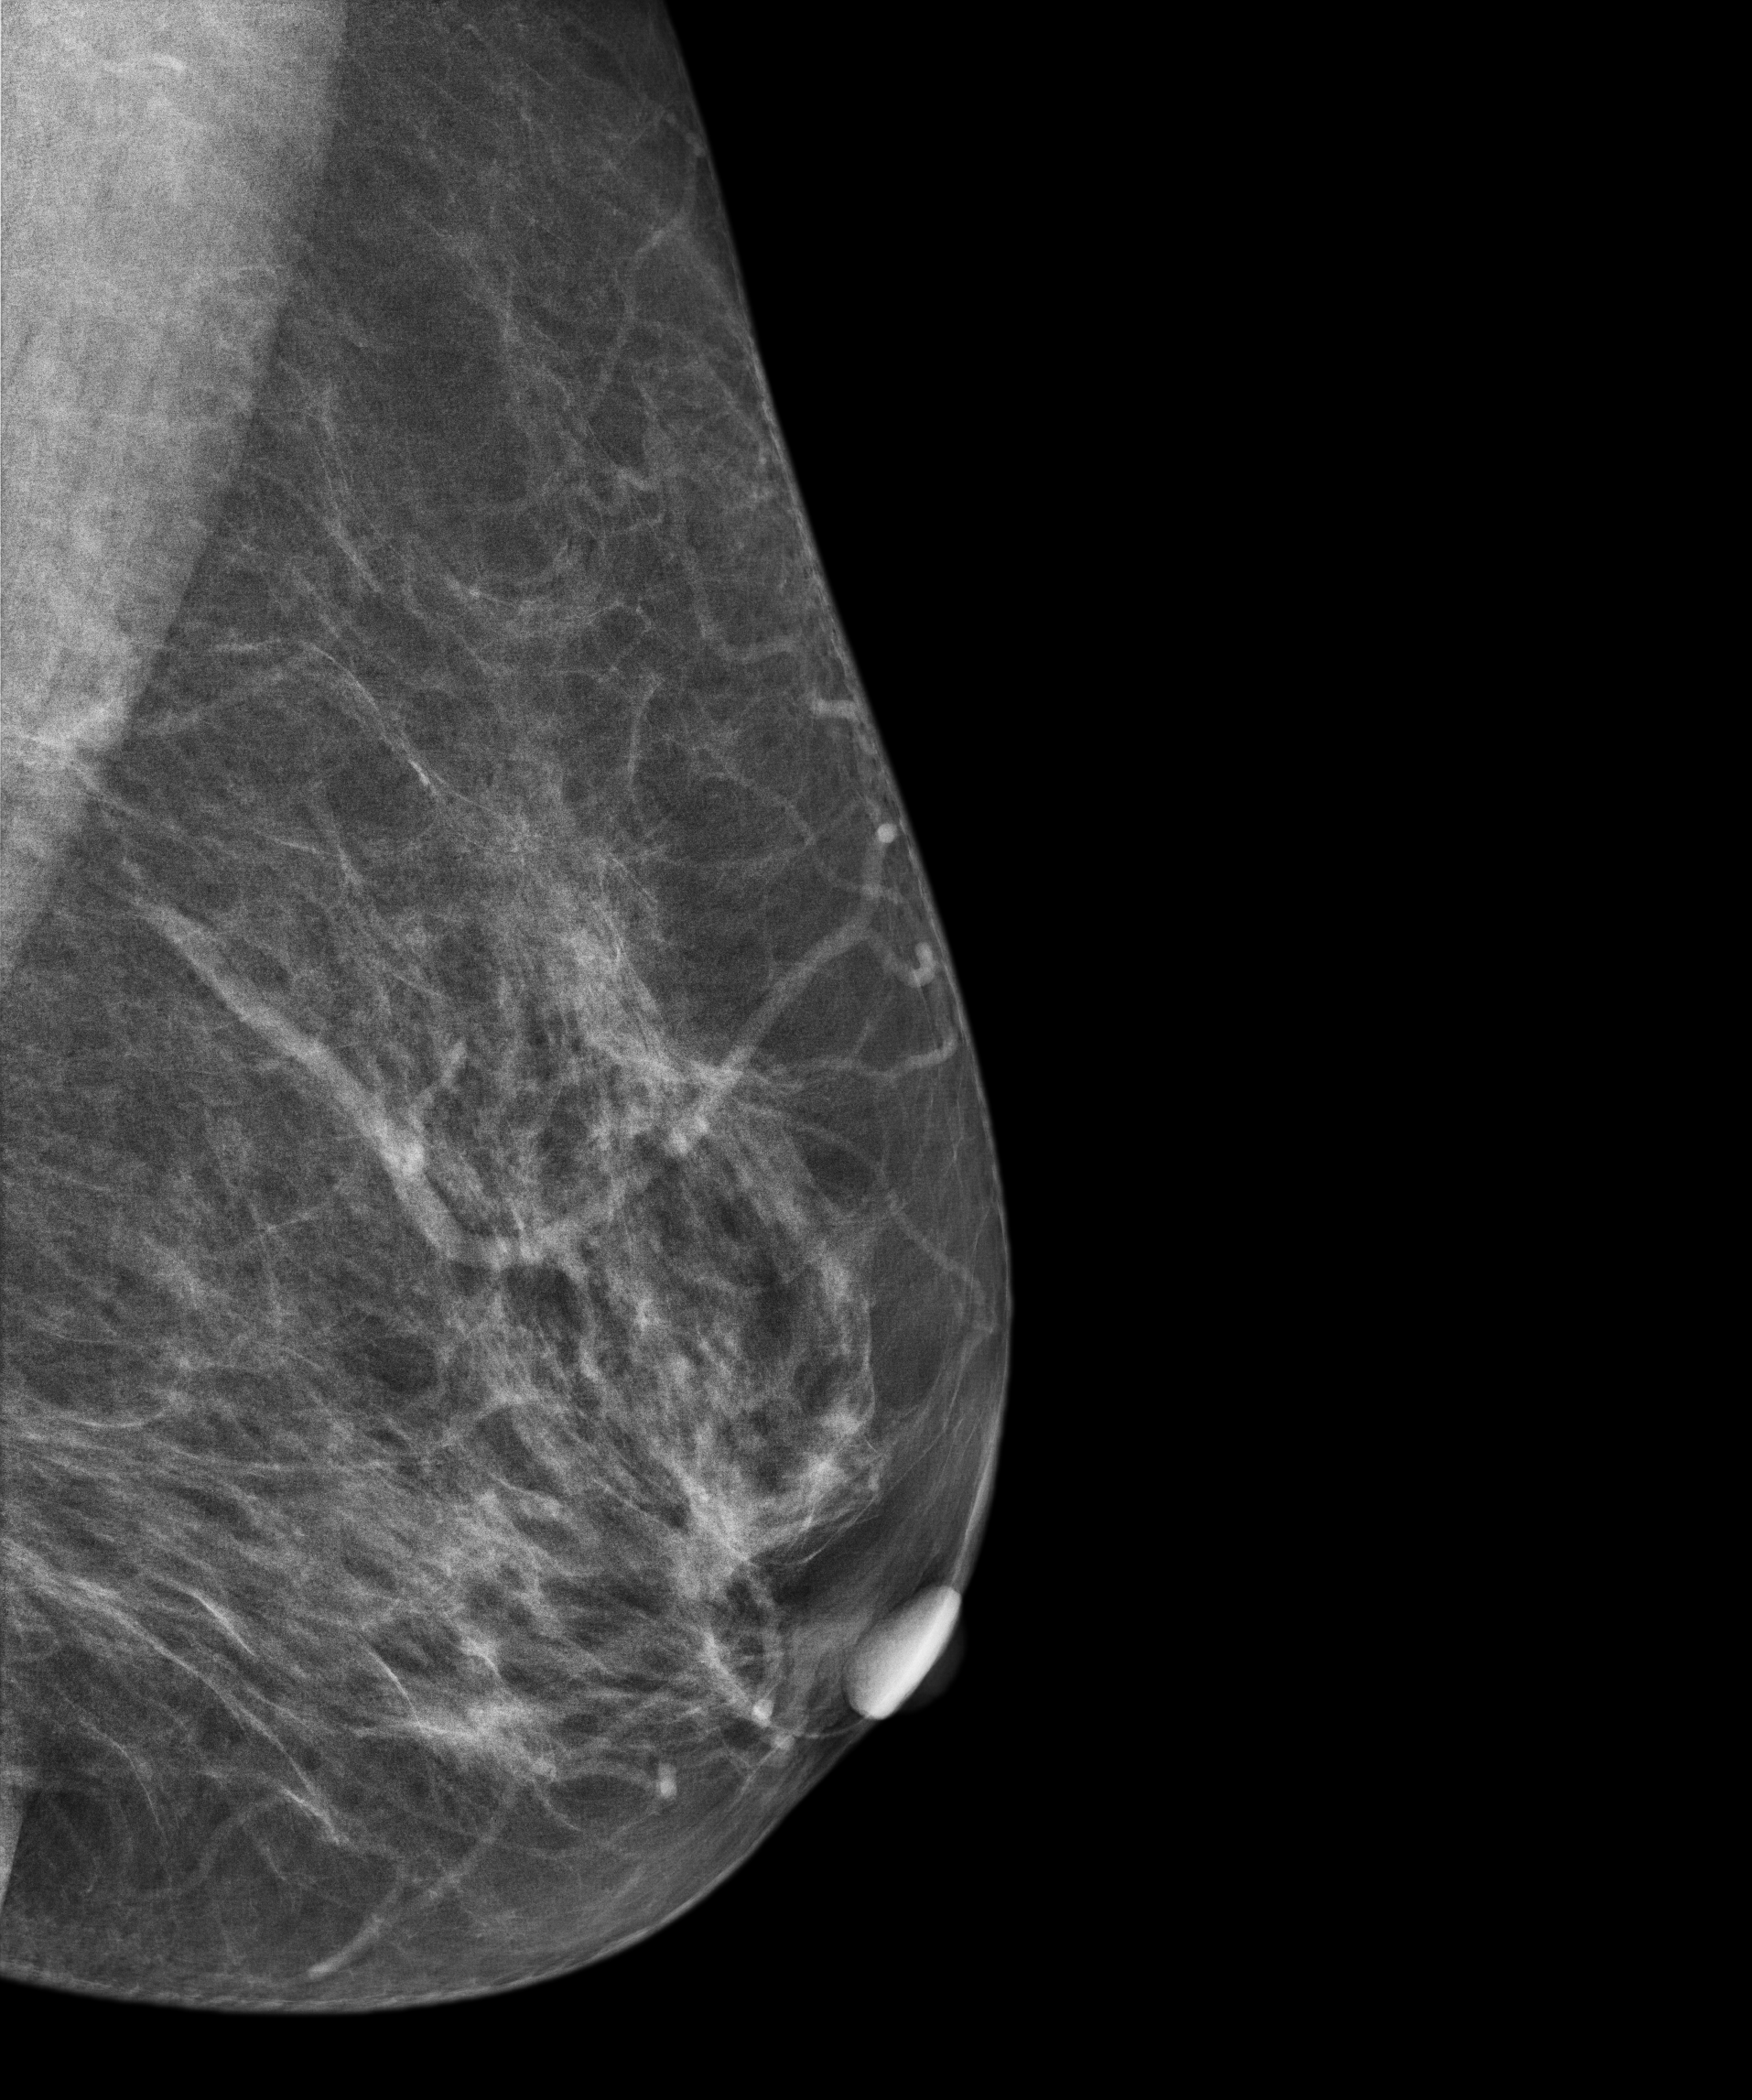
Mammogram — left MLO. 62 y/o patient.
Contralateral breast — no documented abnormality on this side.